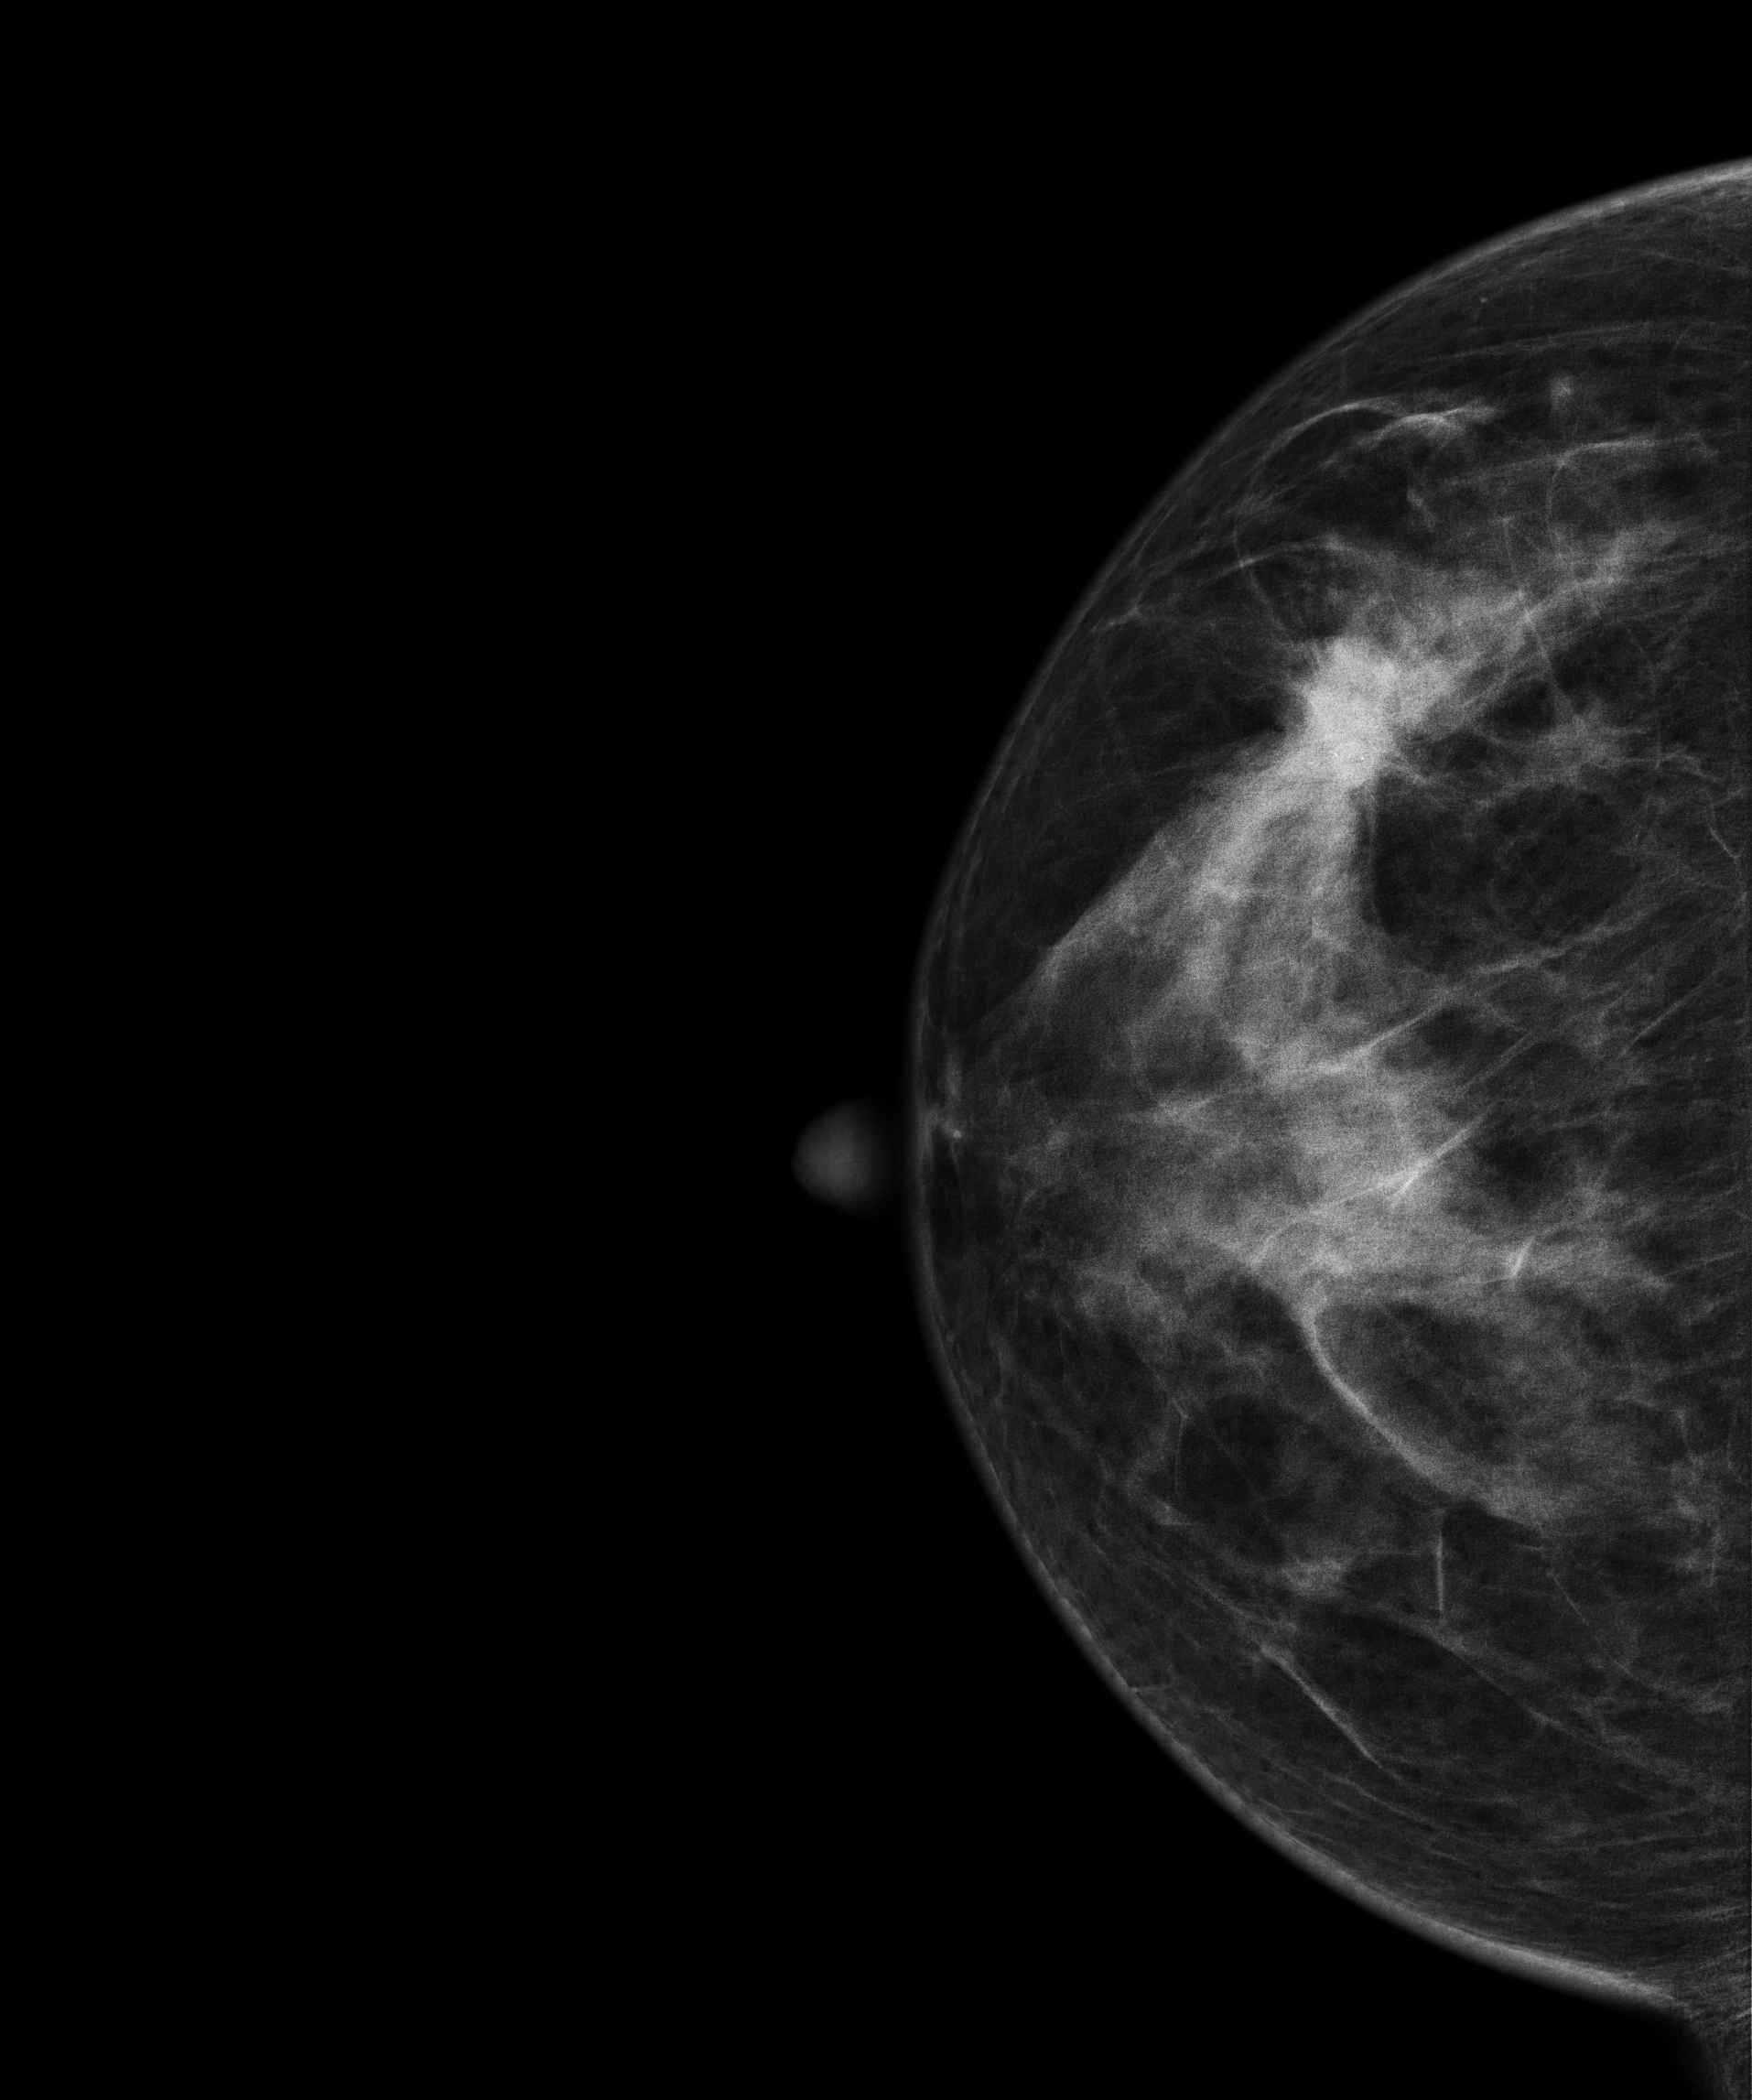
CC mammogram of the right breast. Patient age 42.
This breast has a mass and calcifications, histologically confirmed malignant. Molecular subtype: HER2-enriched.